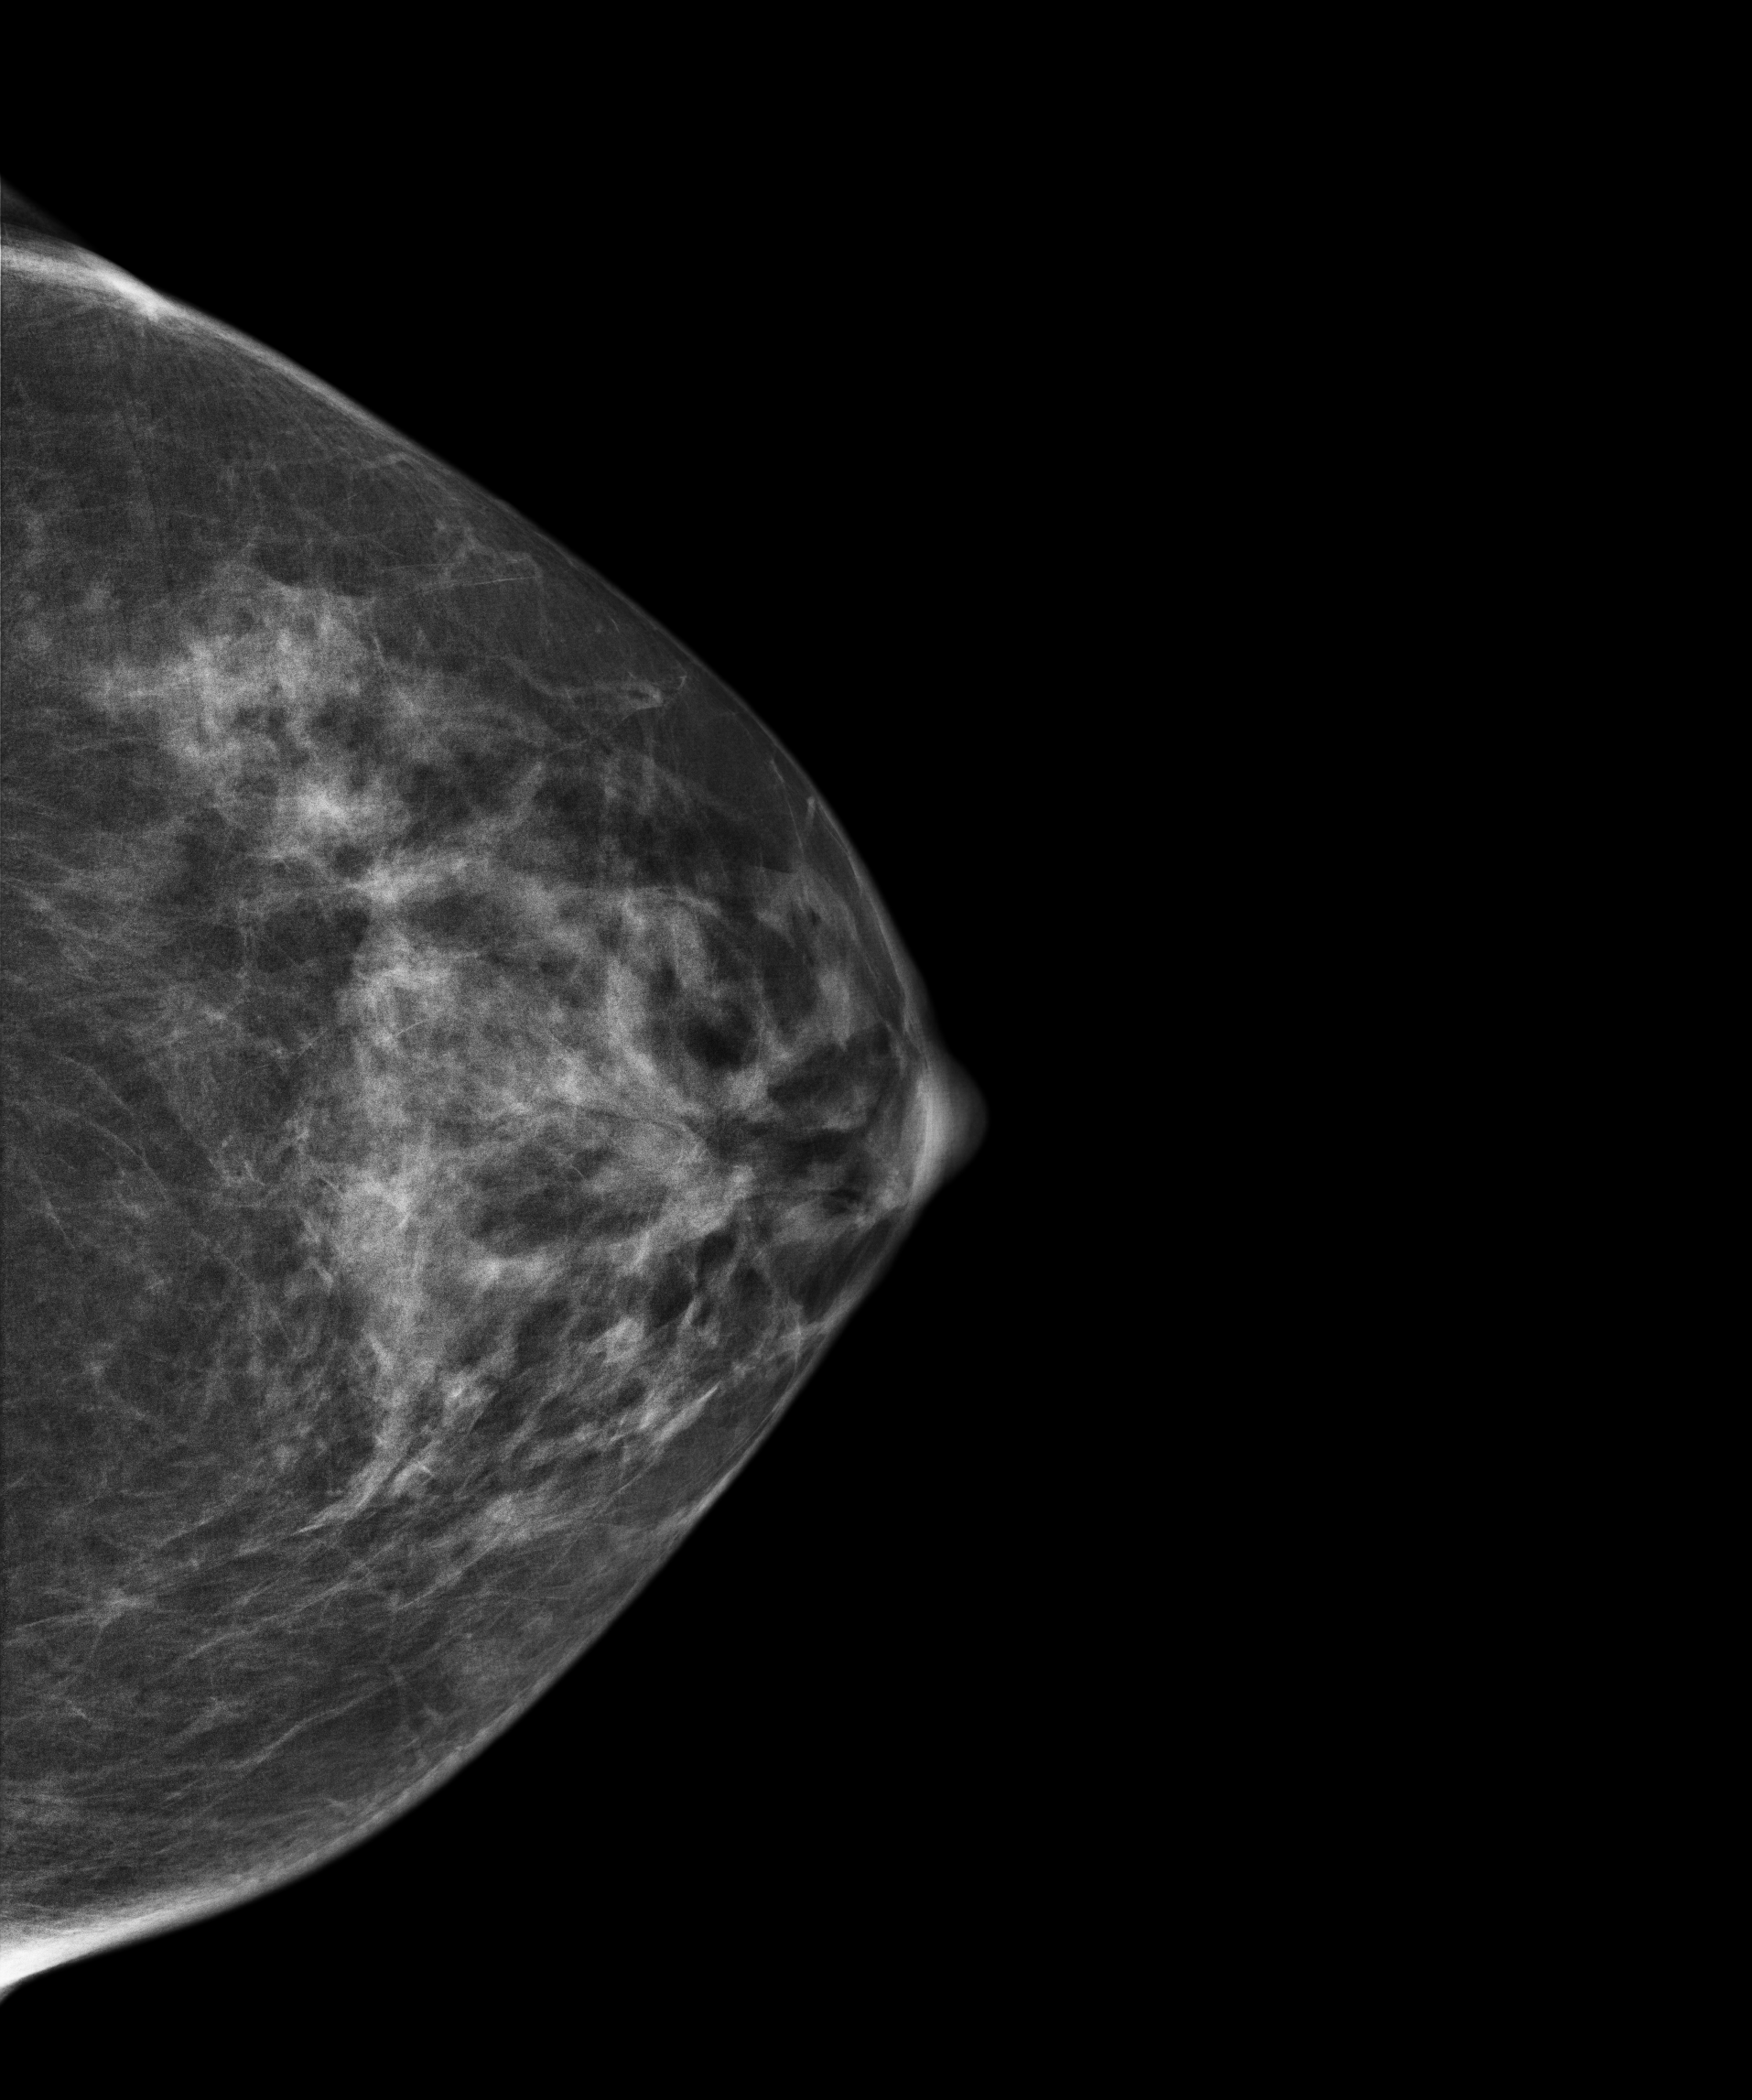
Left-breast mammogram, CC. Patient age 64.
Contralateral breast — no documented abnormality on this side.